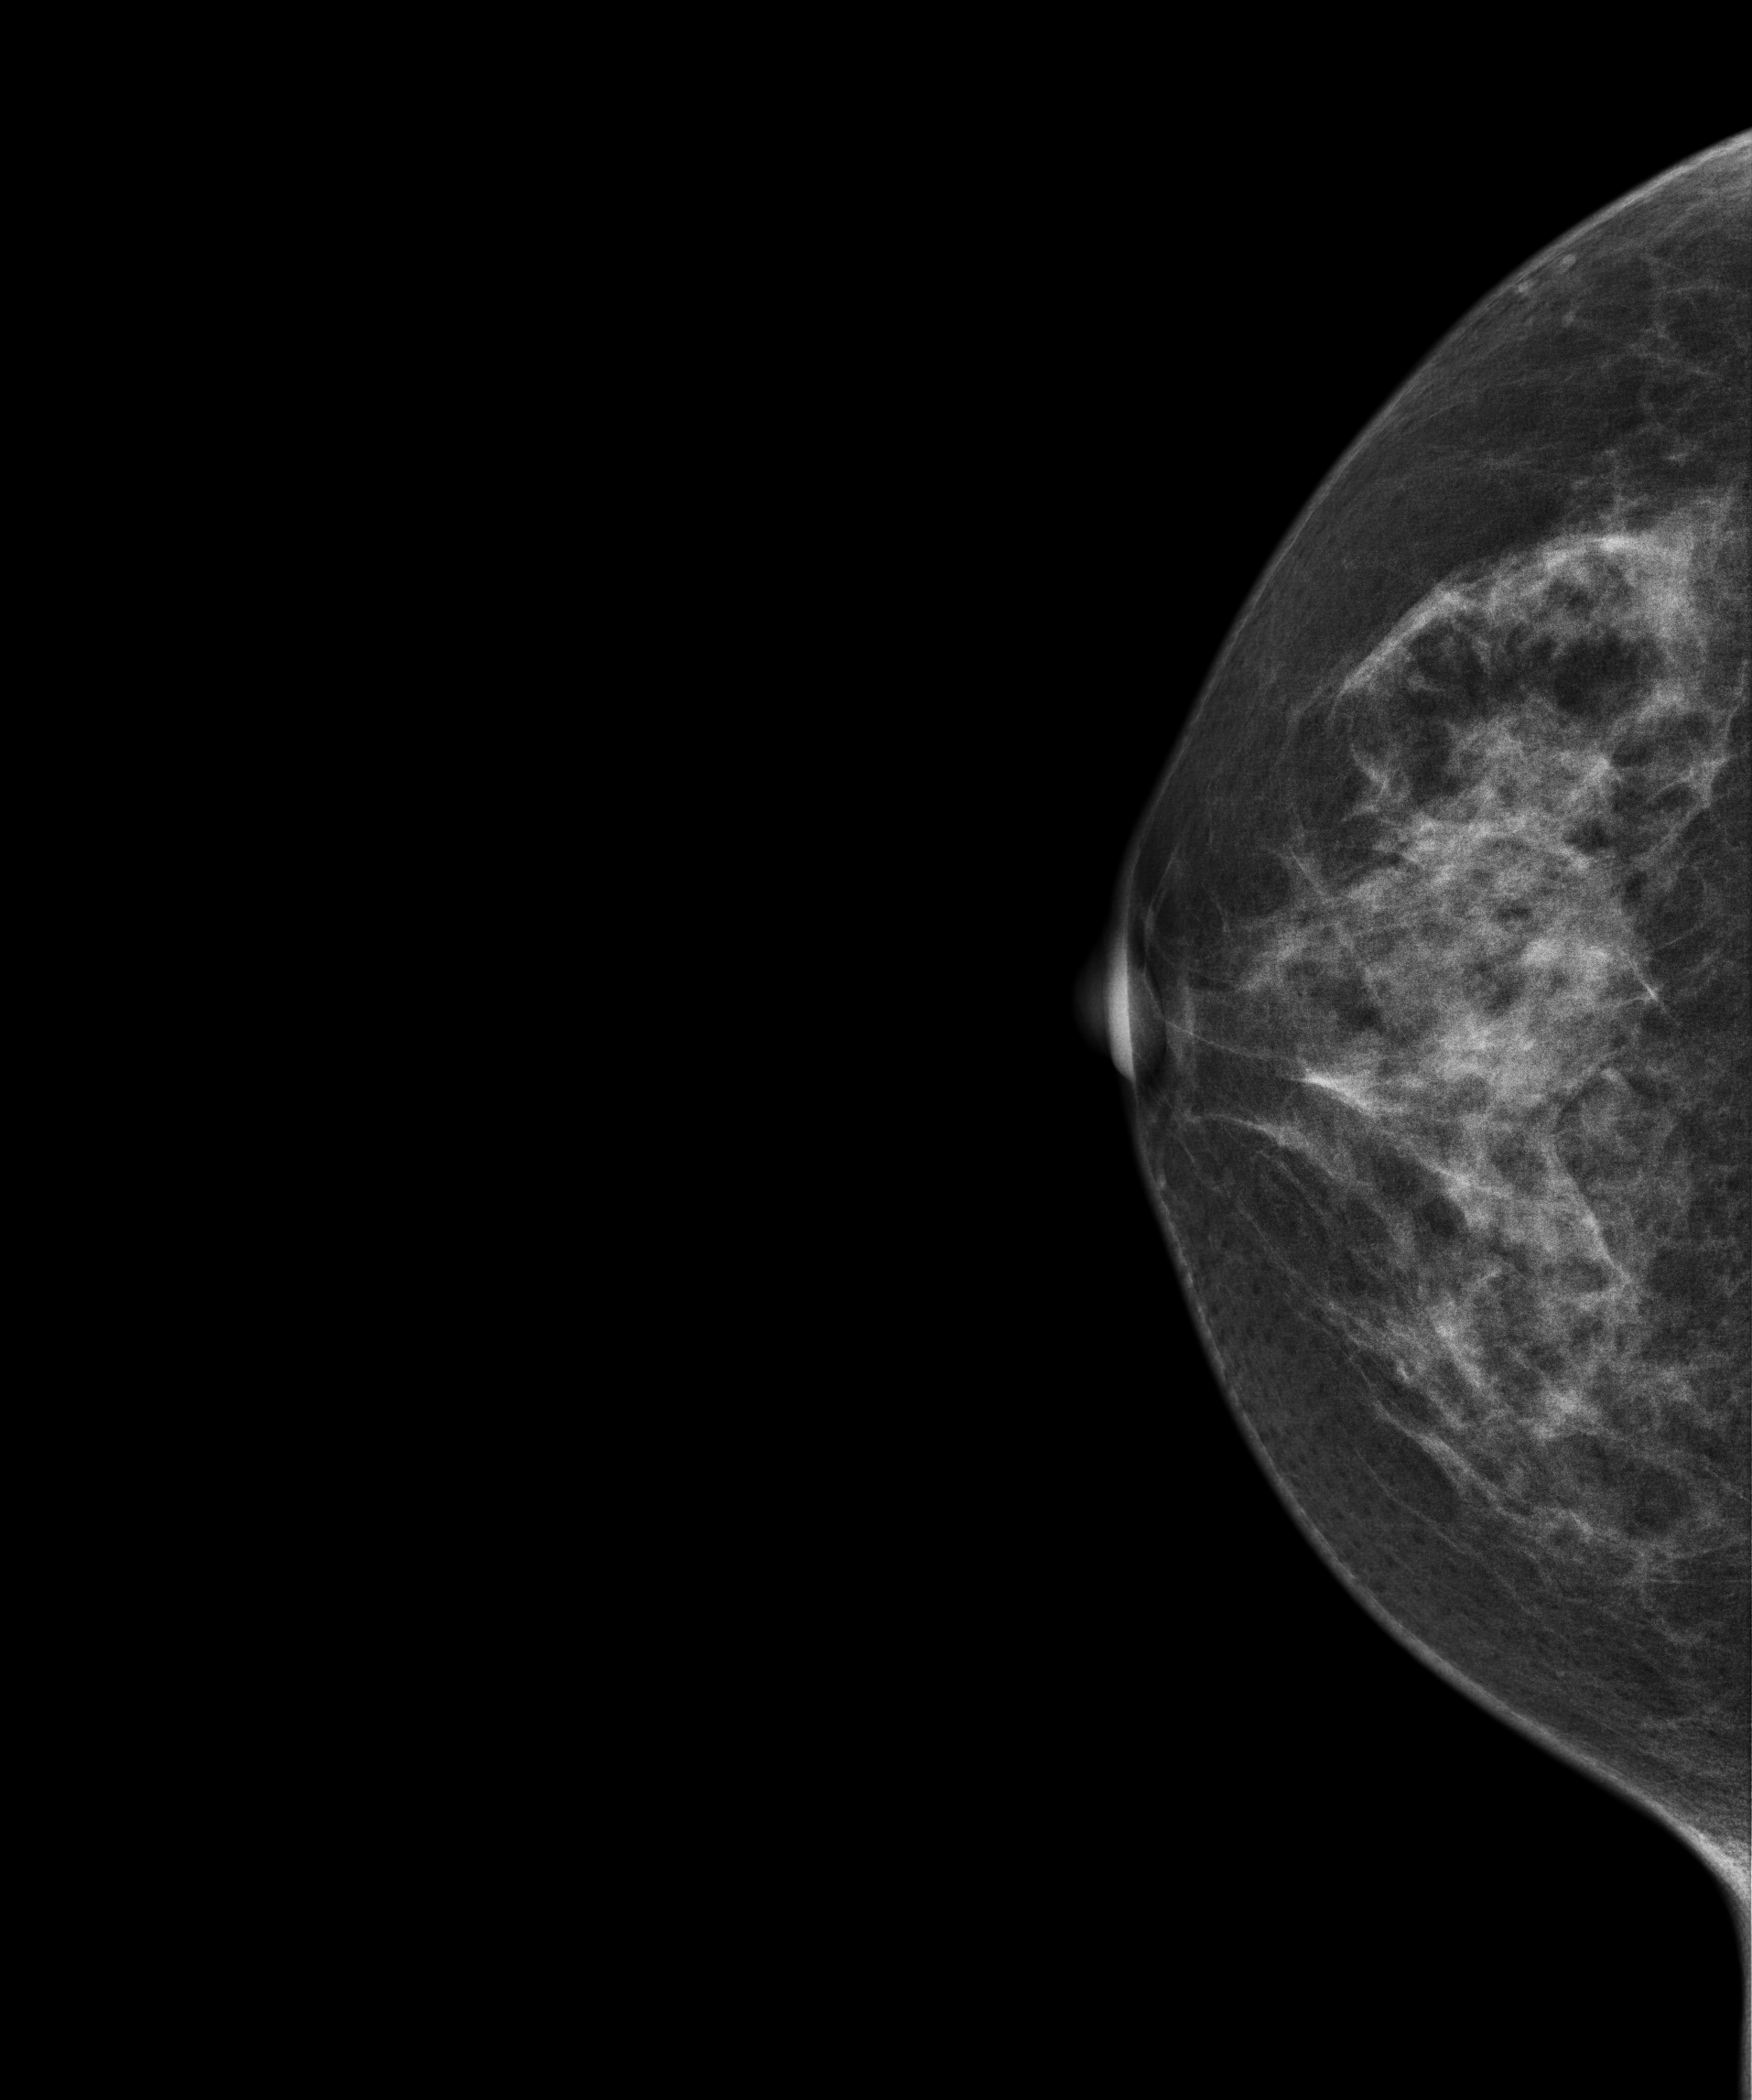
Mammogram, right breast, CC view. Patient age 58.
Contralateral breast — no documented abnormality on this side.